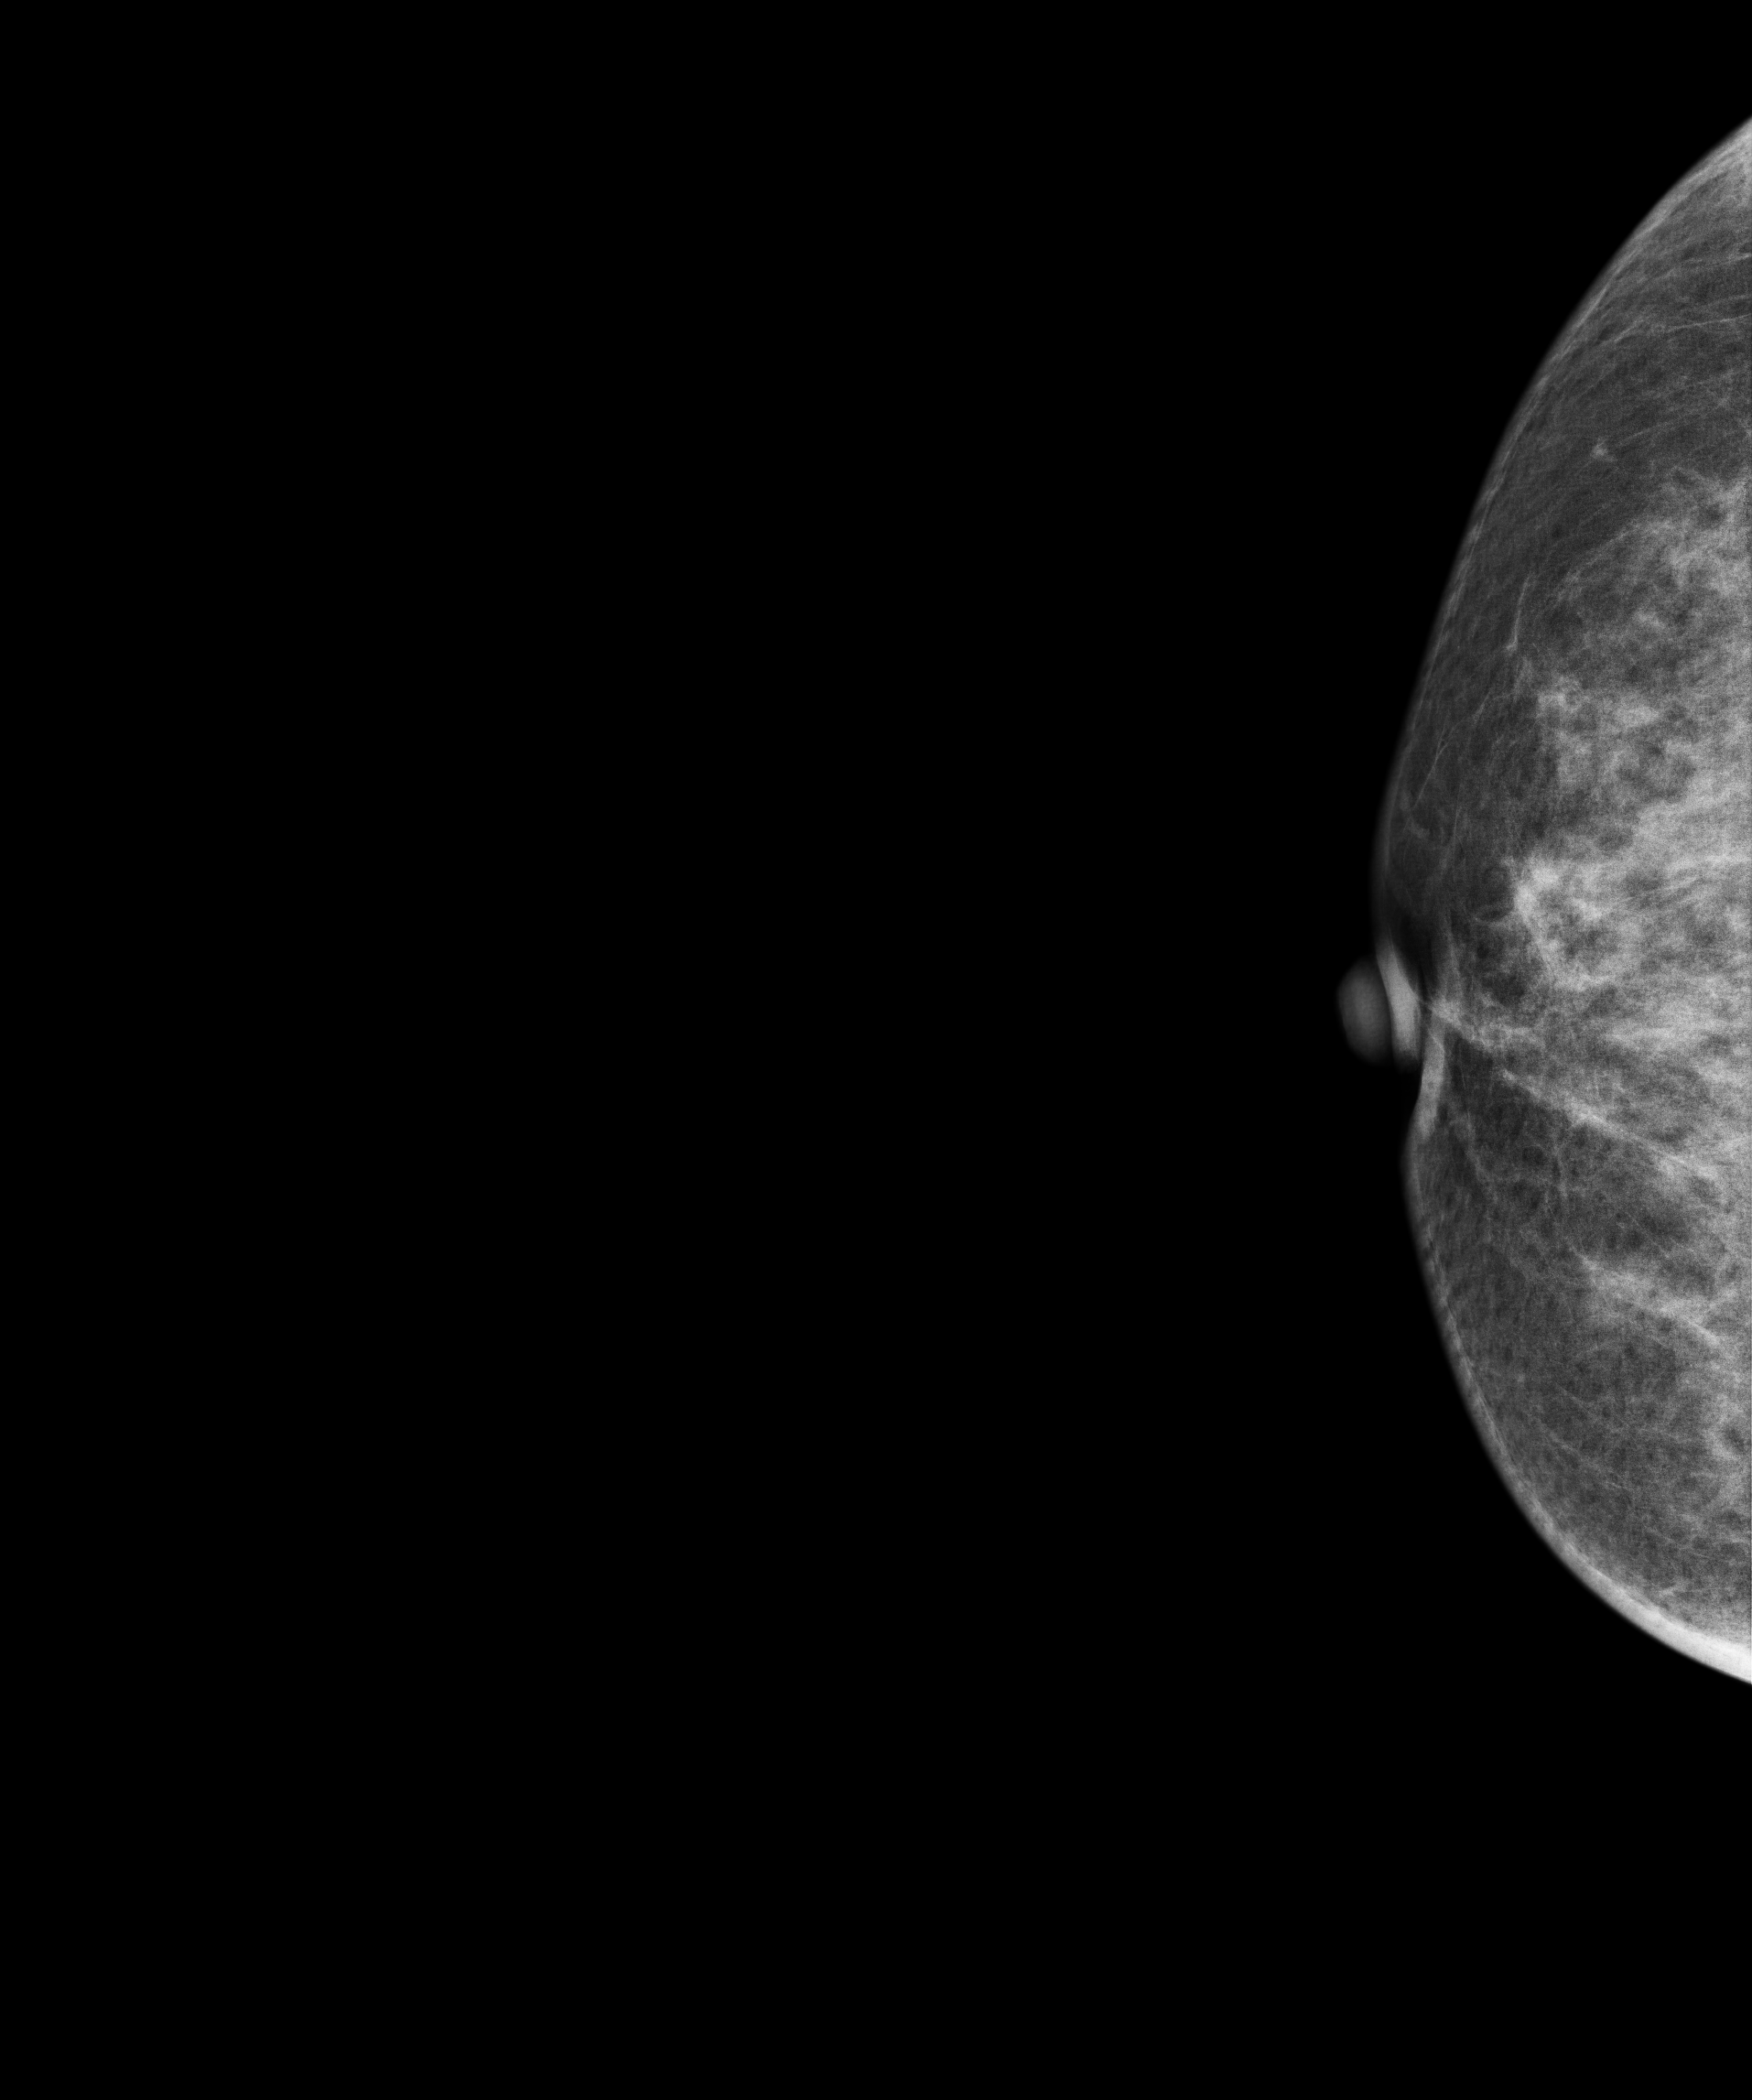
Mammogram — right cranio-caudal. Patient age 48.
Contralateral breast — no documented abnormality on this side.